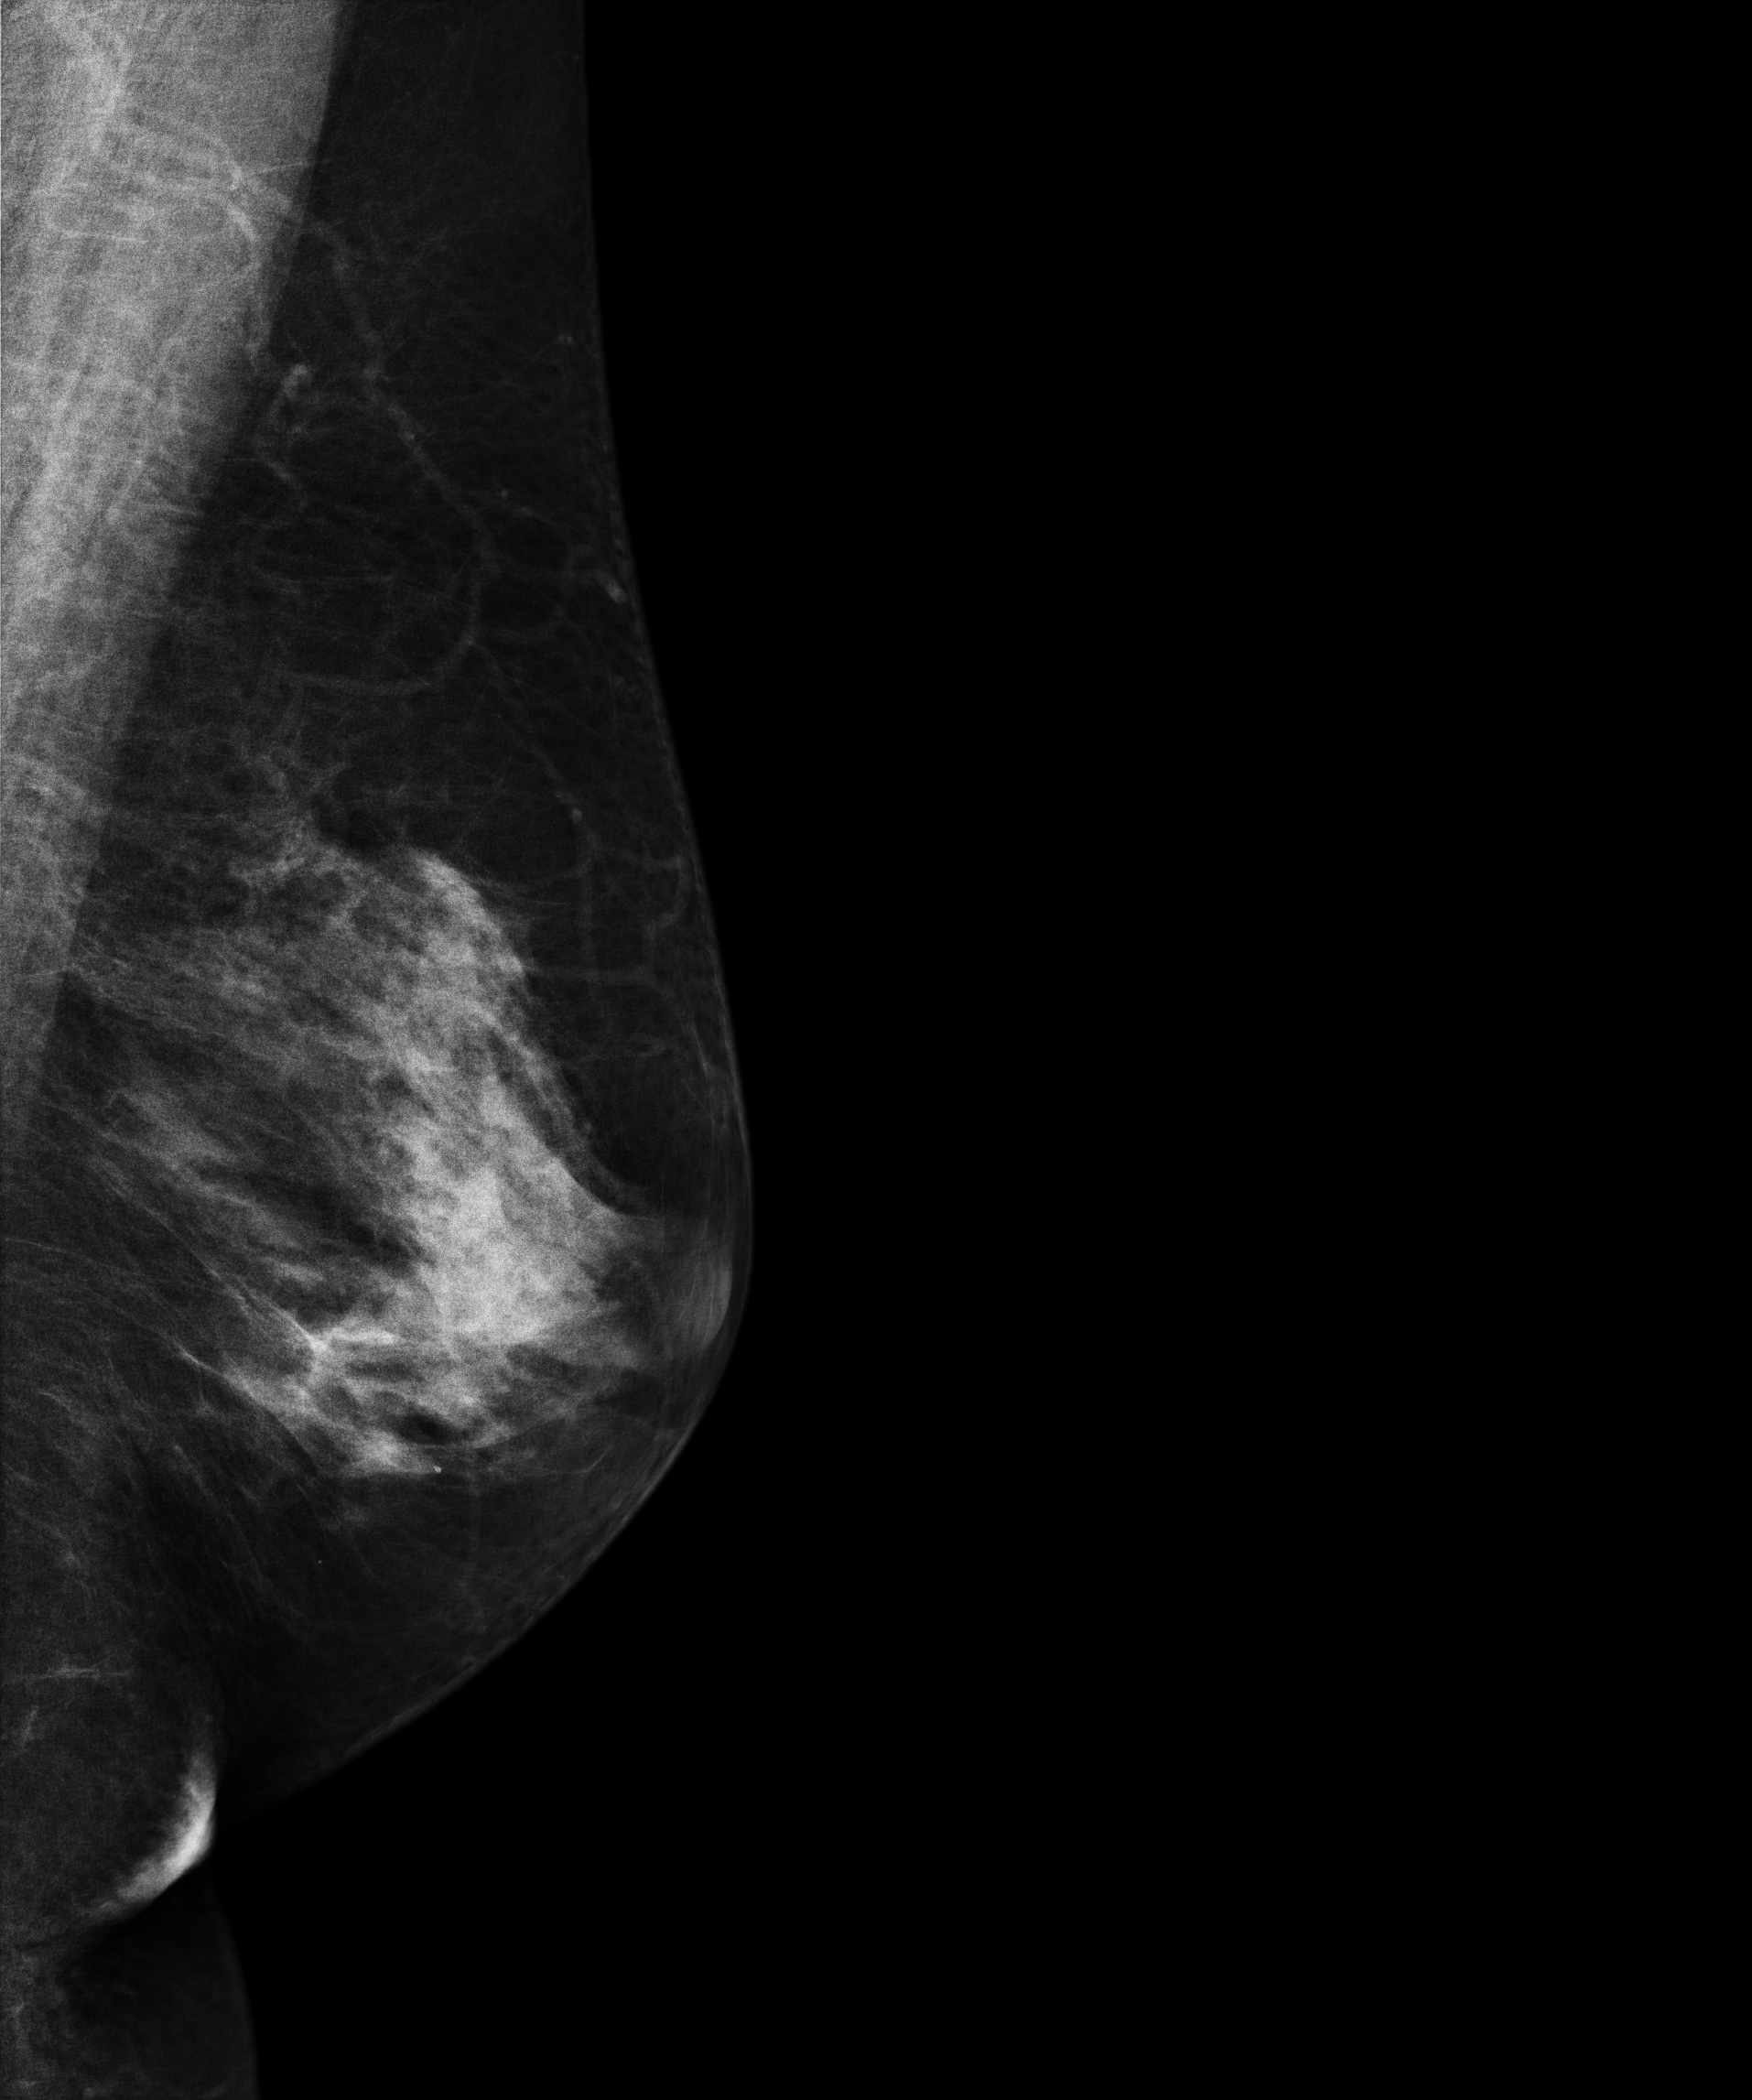
Mammogram, left breast, MLO view. Patient age 71.
Contralateral breast — no documented abnormality on this side.